CC mammogram of the right breast. 44-year-old patient.
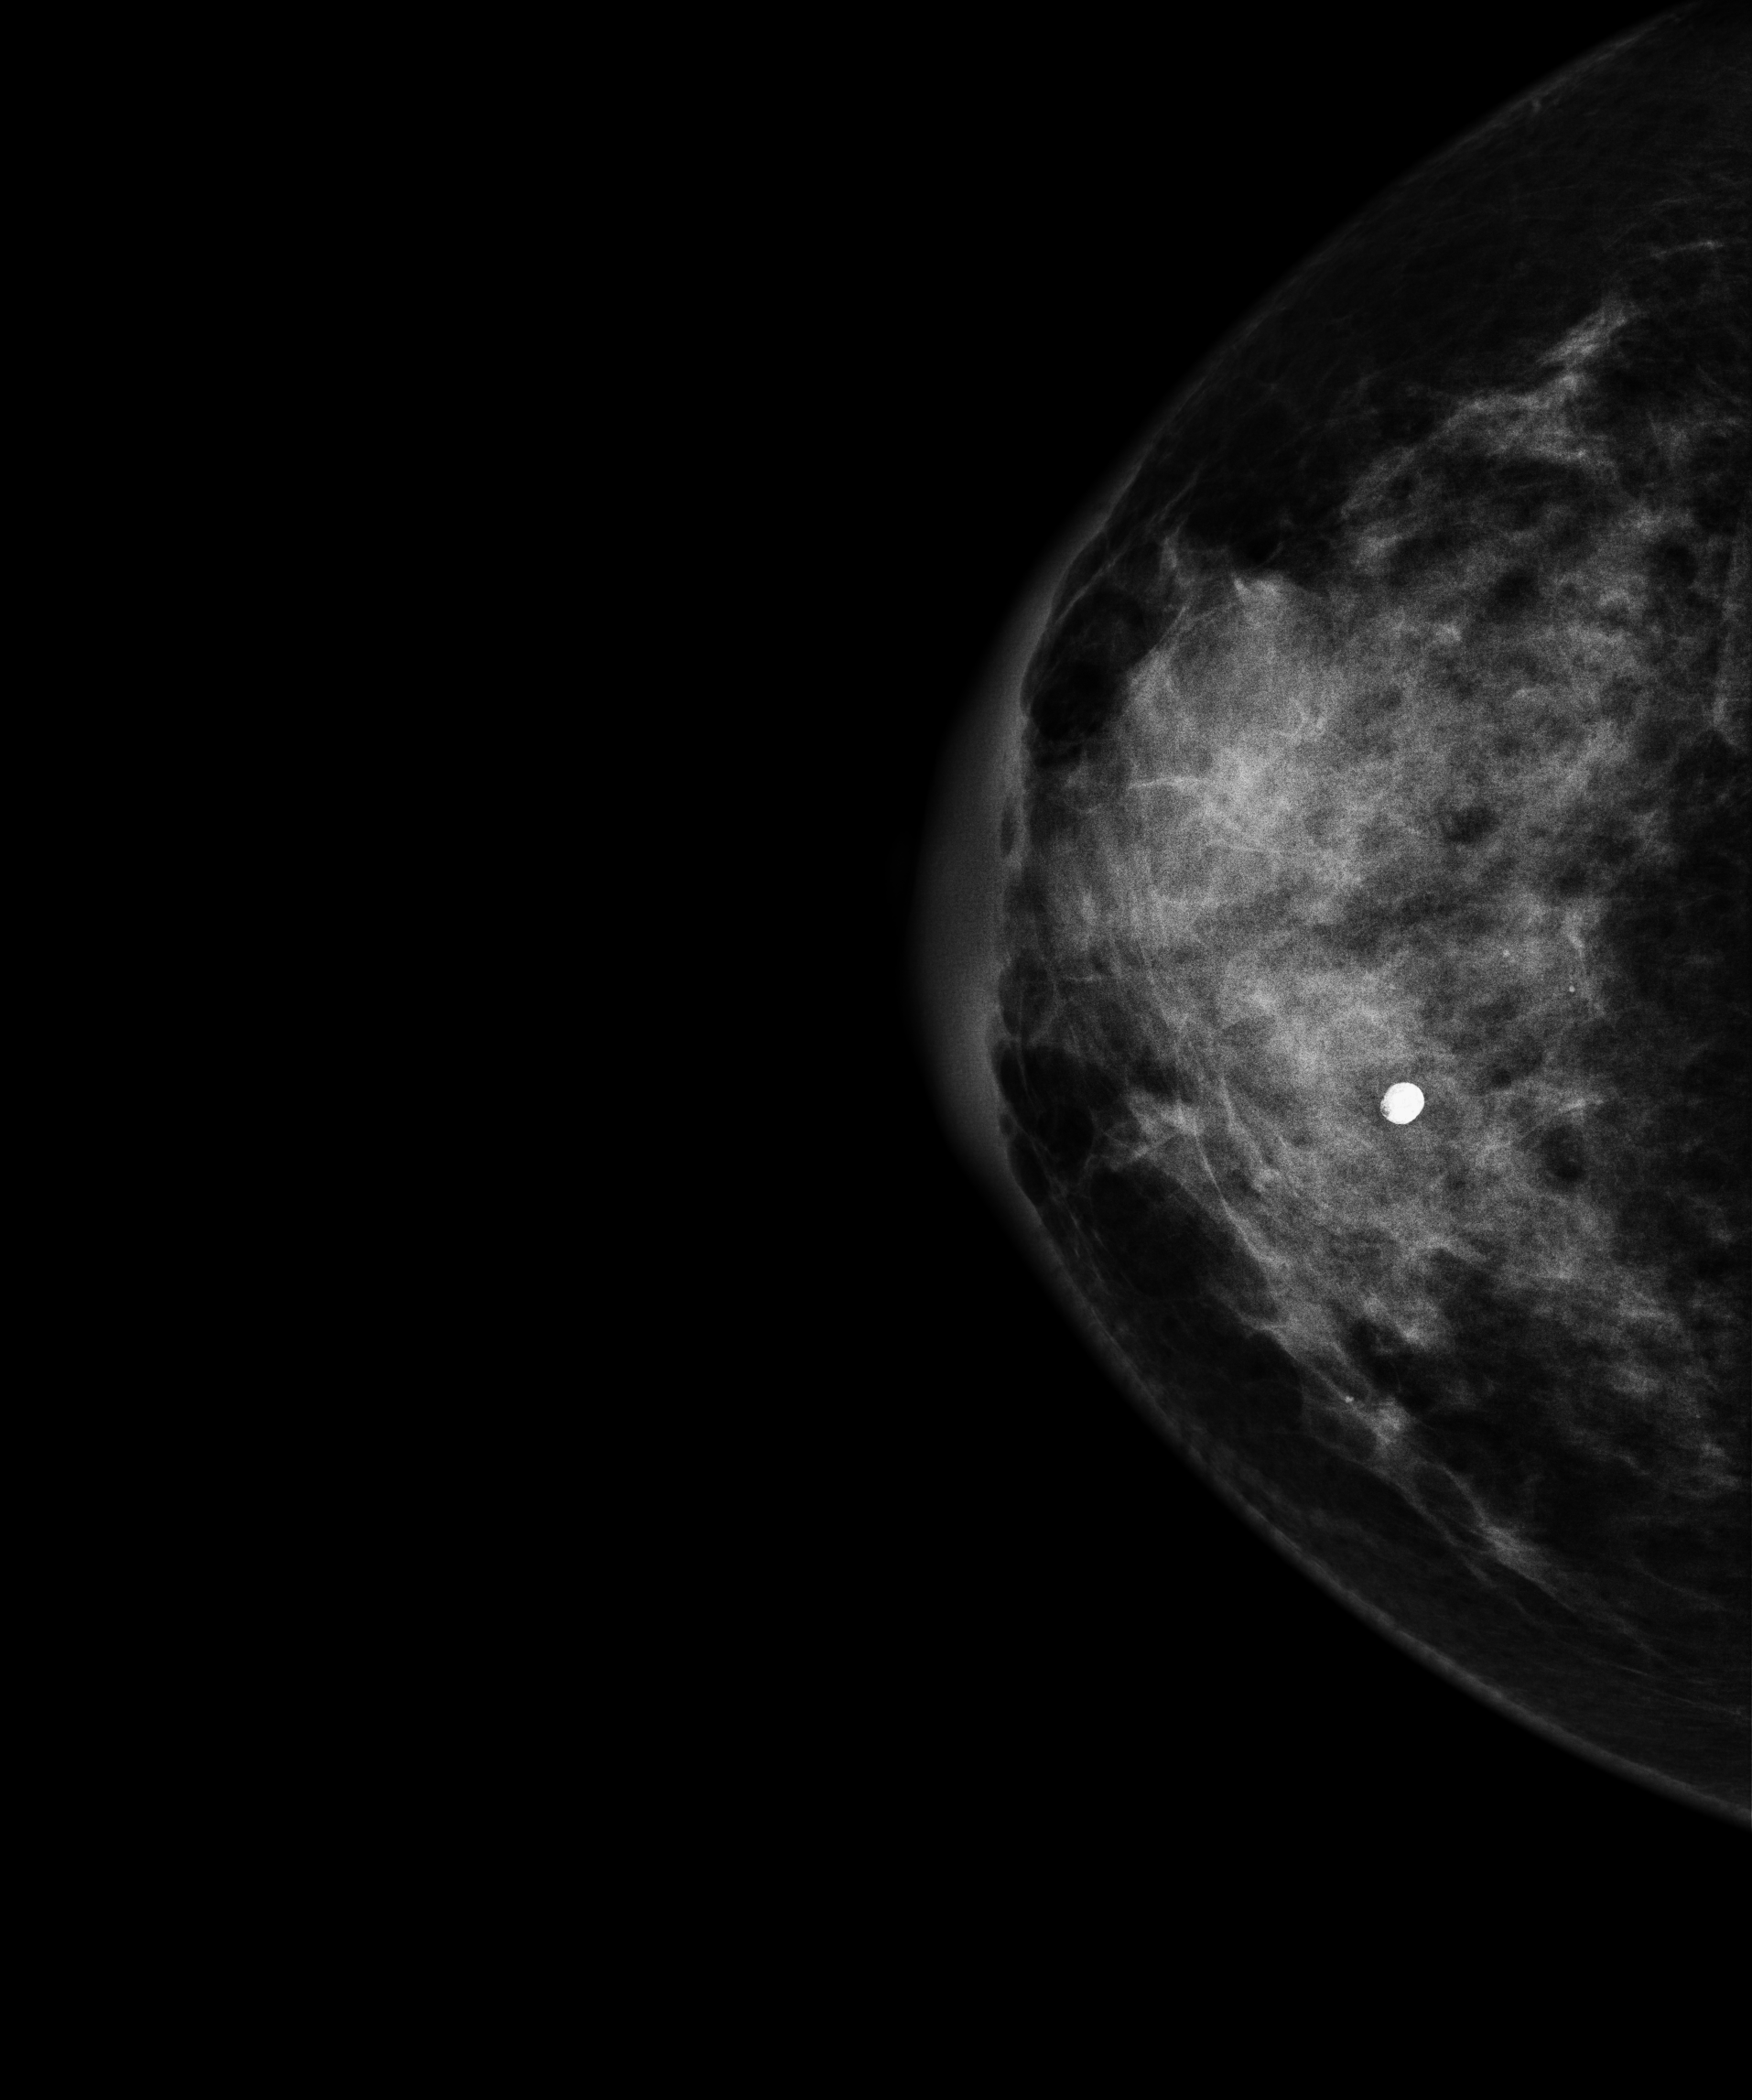
This breast has a mass, pathology-confirmed malignant. Molecular subtype: HER2-enriched.